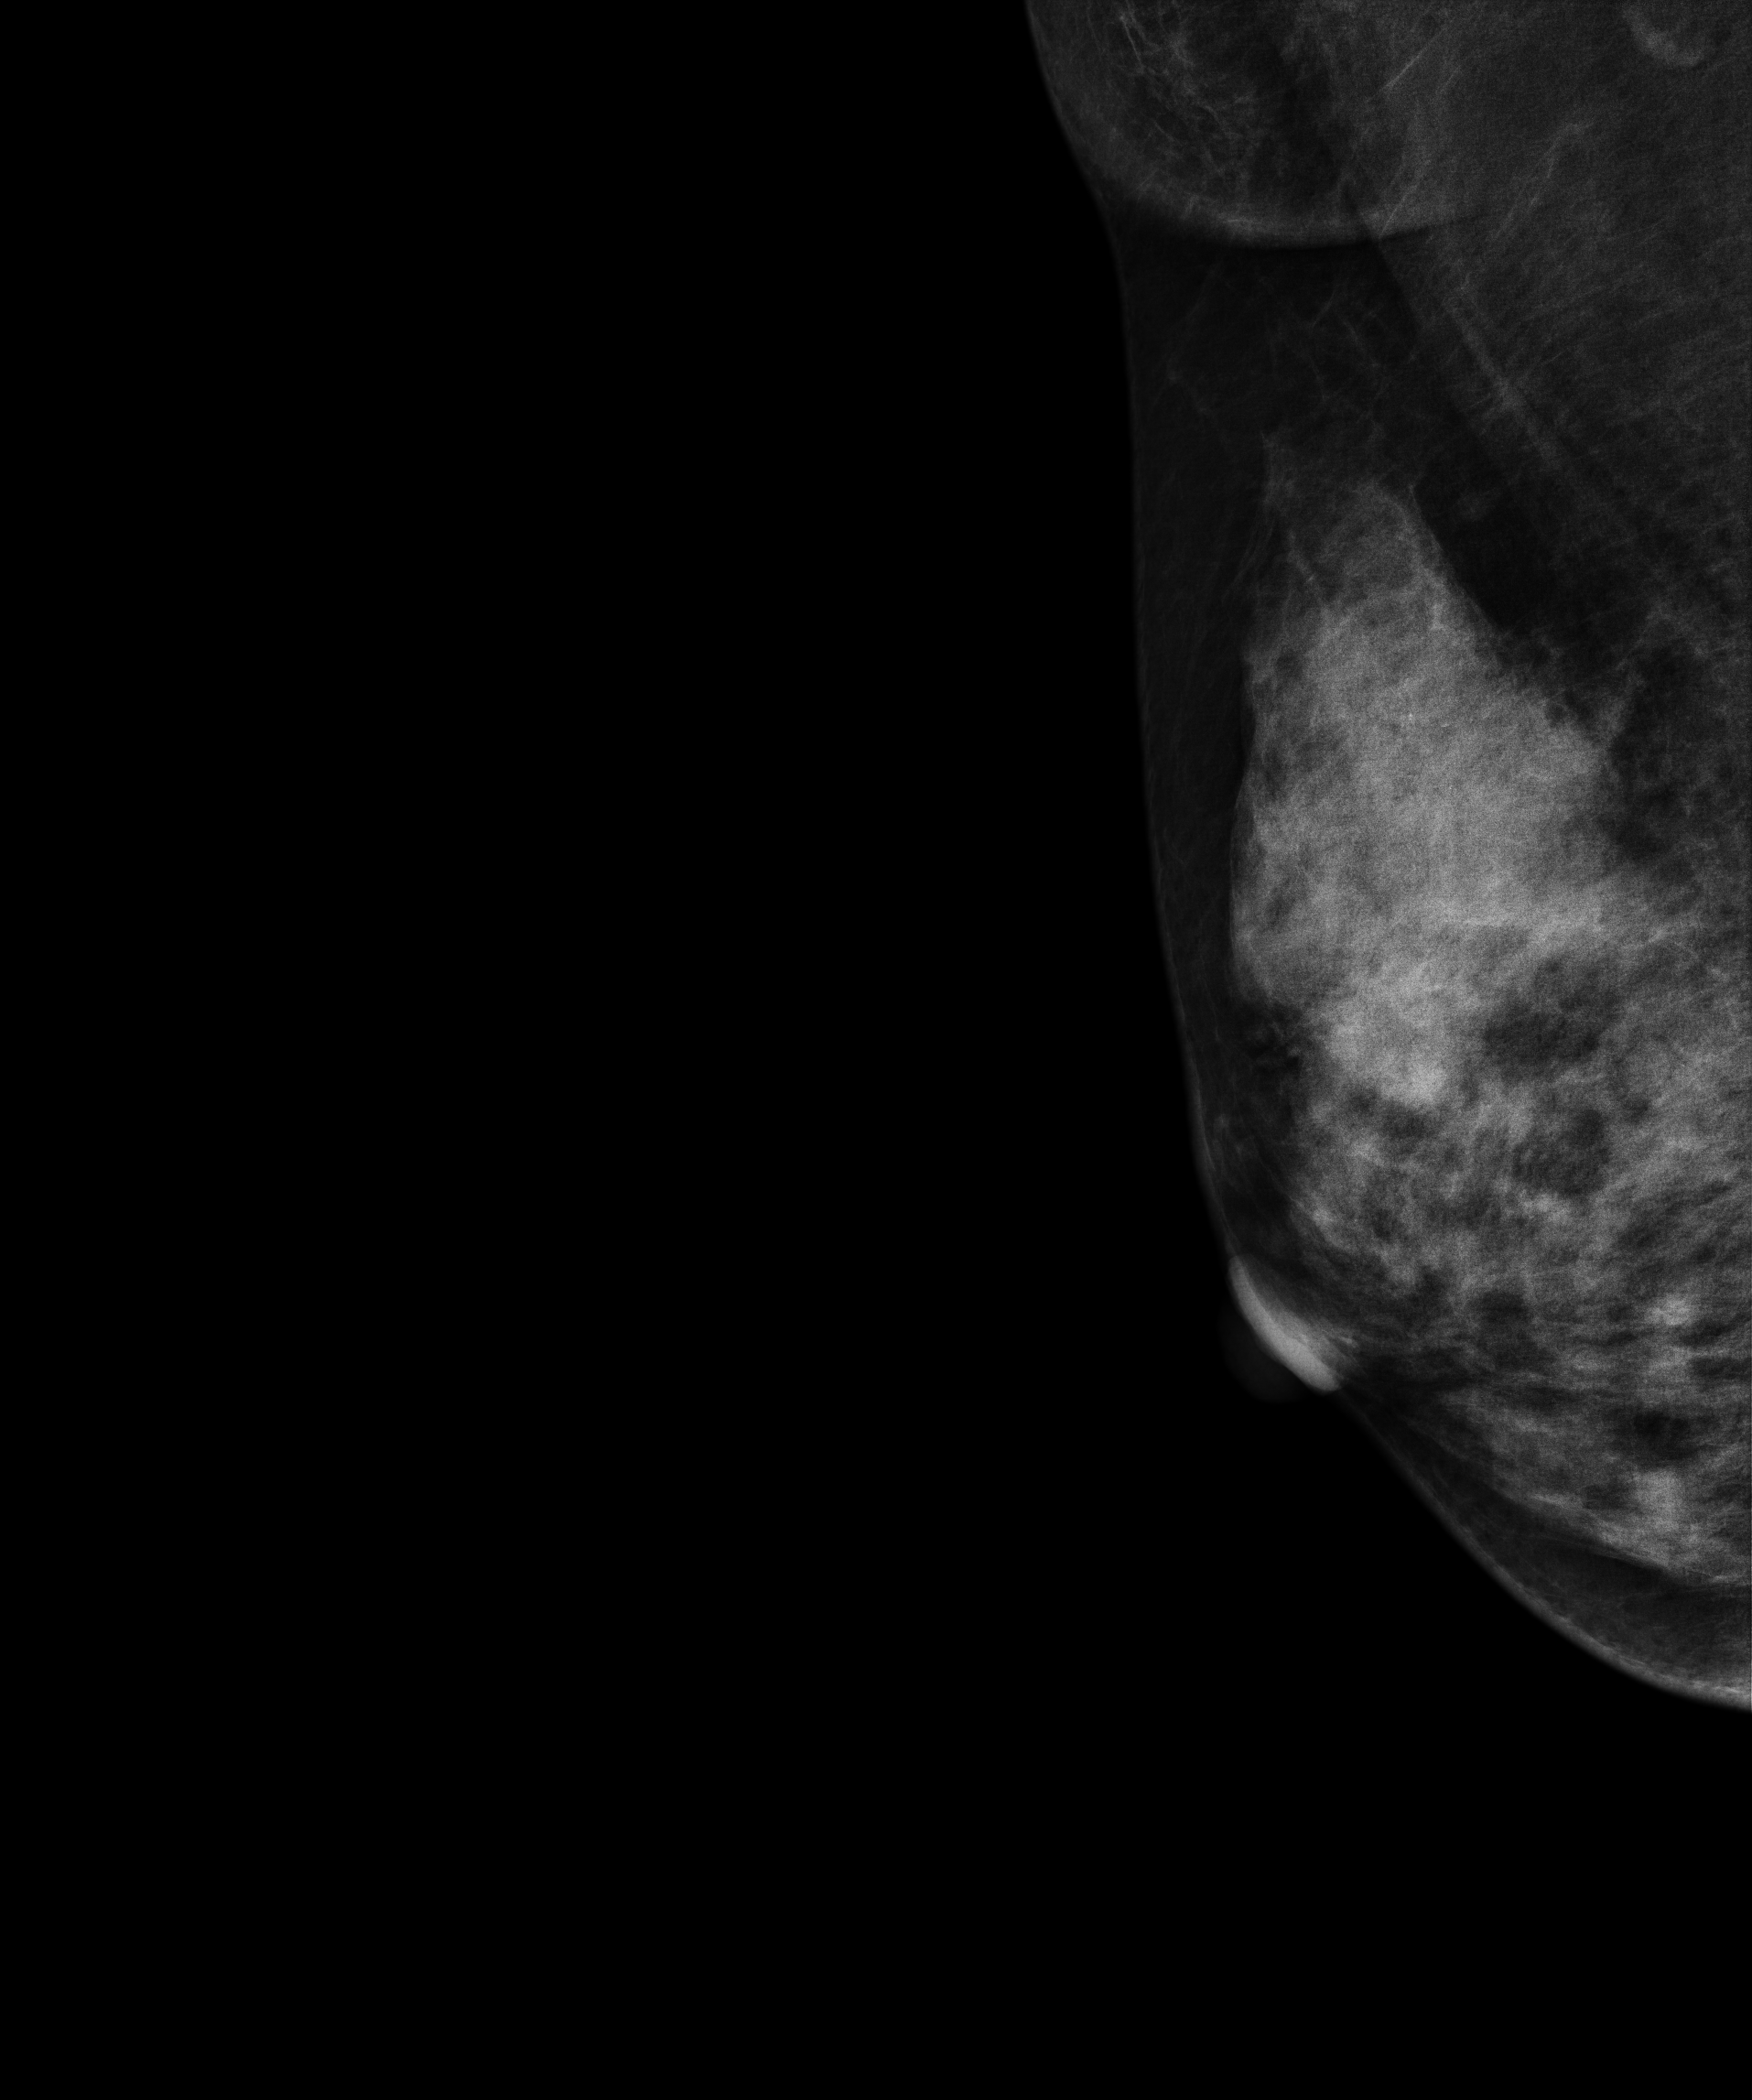
Mammogram — right medio-lateral oblique. 49 y/o patient.
This breast has a mass, pathology-confirmed benign.